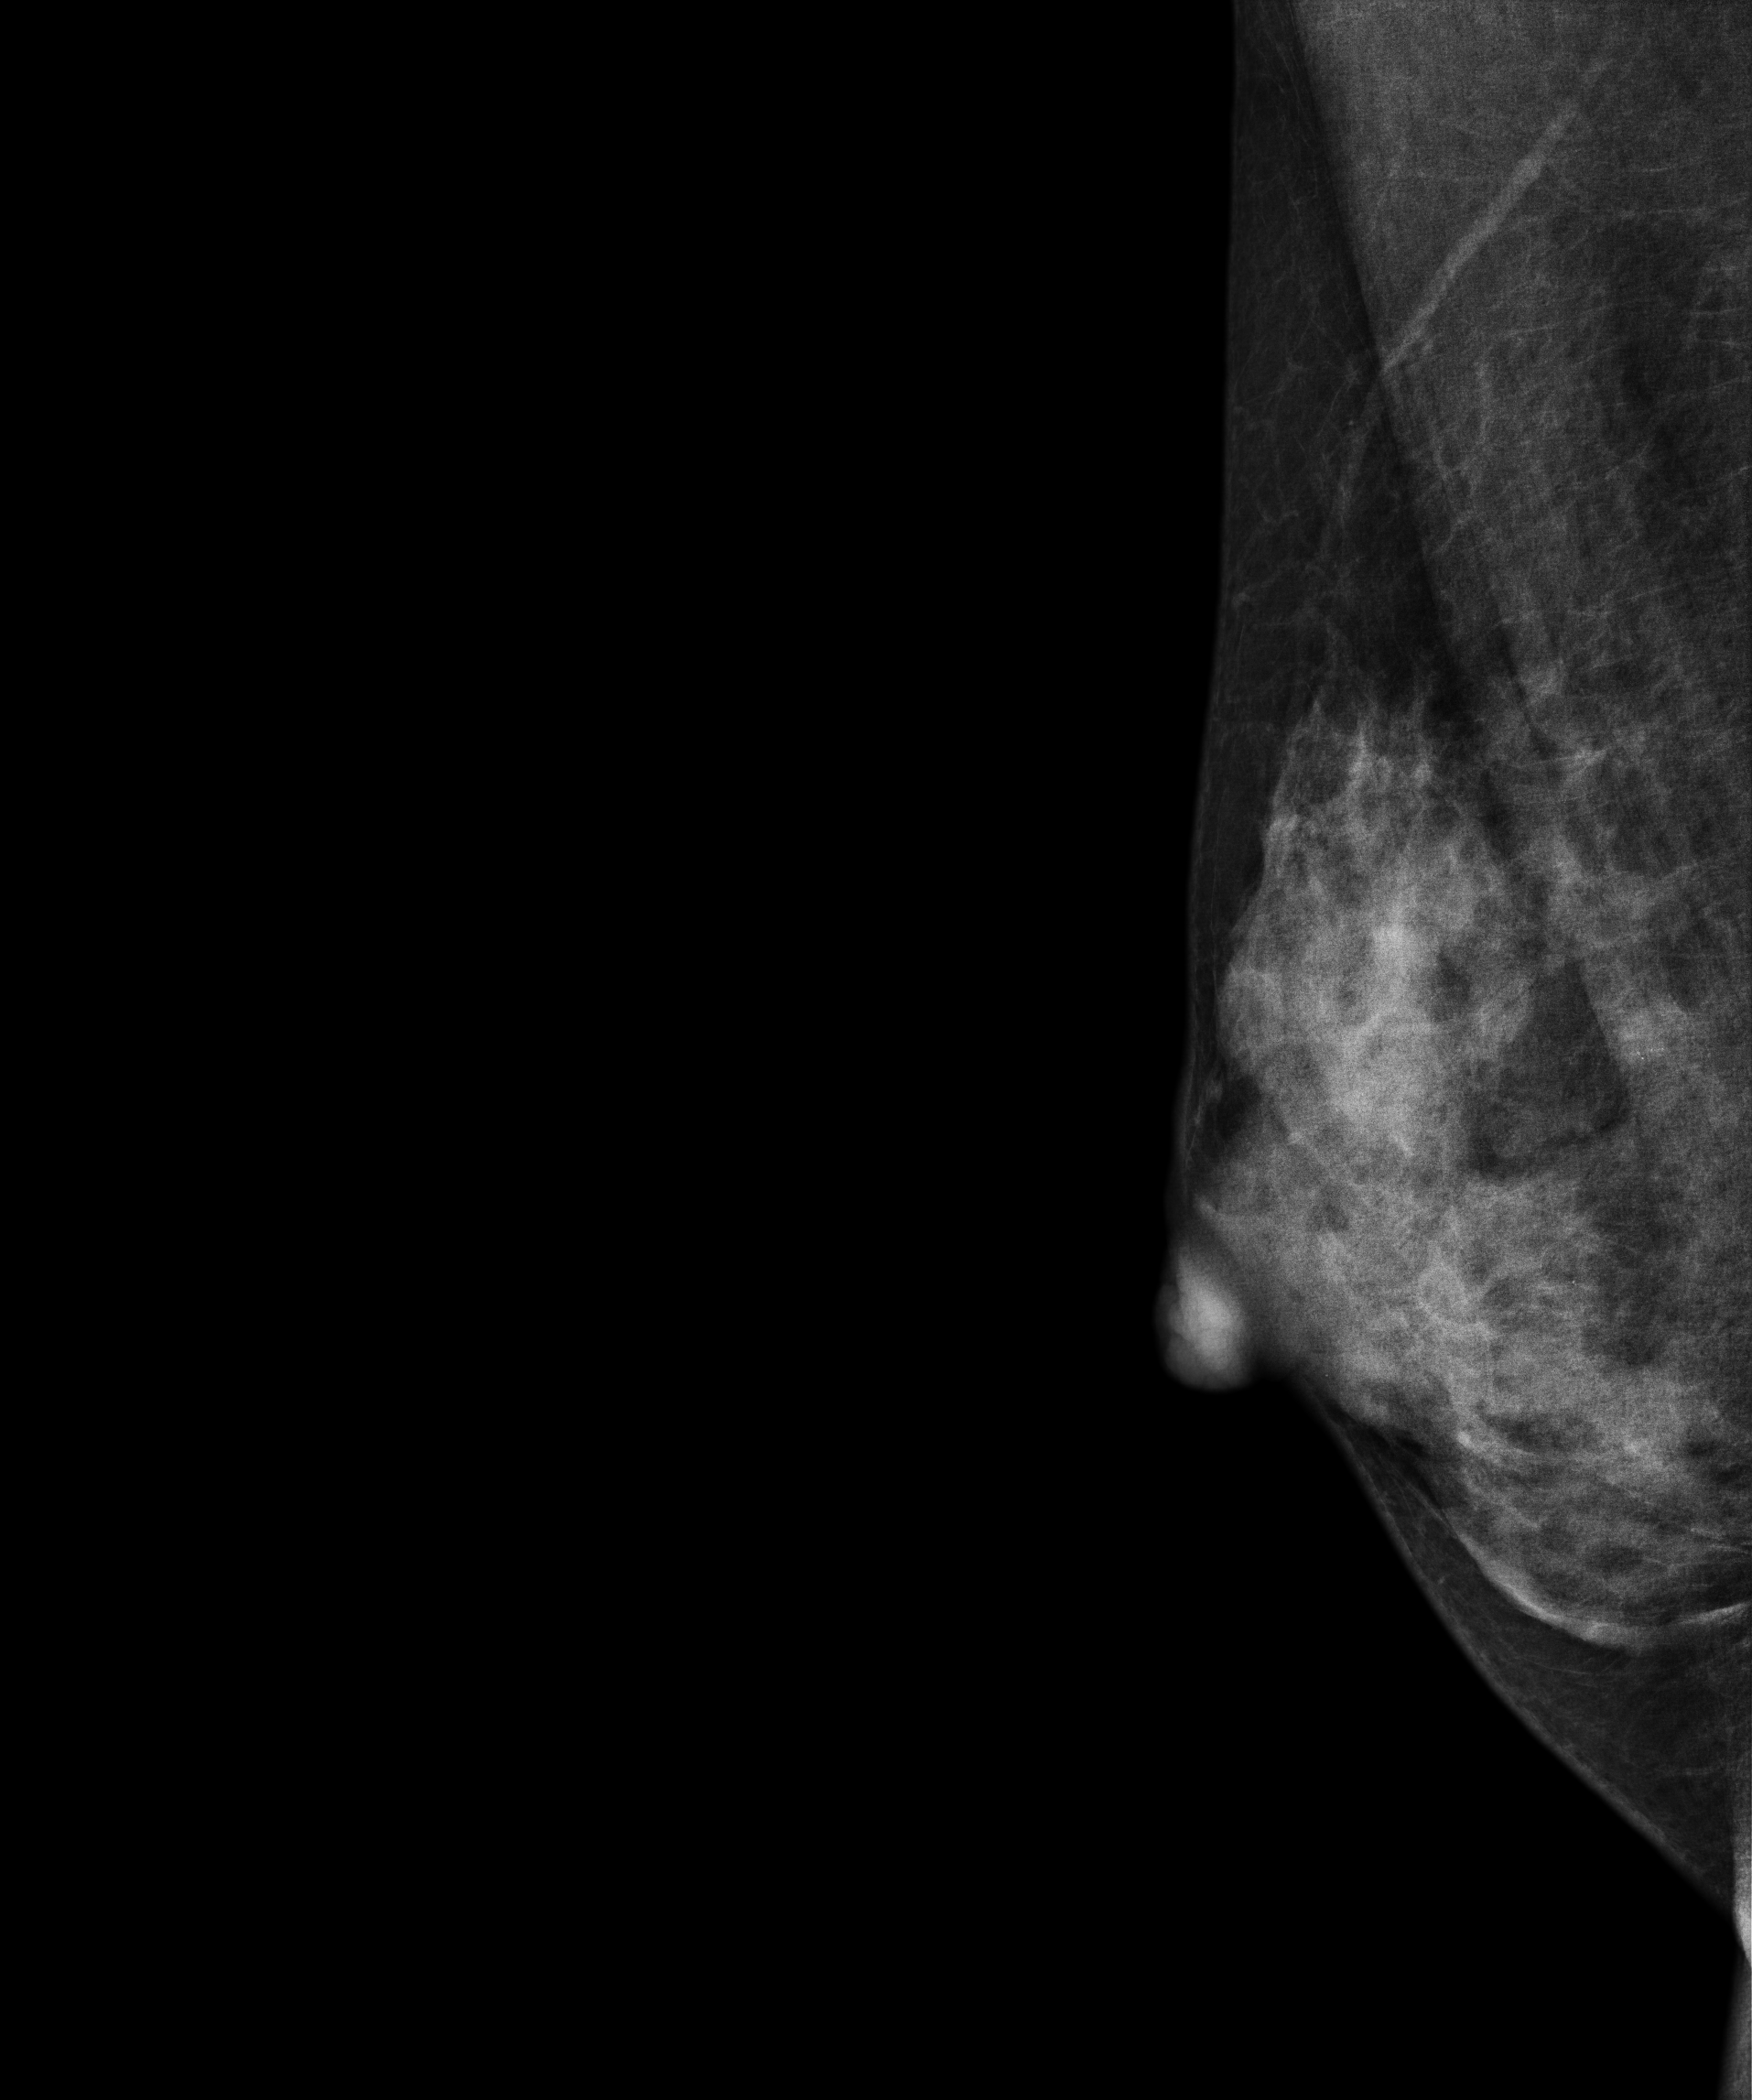
Right-breast mammogram, medio-lateral oblique. Patient age 43.
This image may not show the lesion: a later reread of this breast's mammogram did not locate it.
This breast has a mass and calcifications, pathology-confirmed benign.